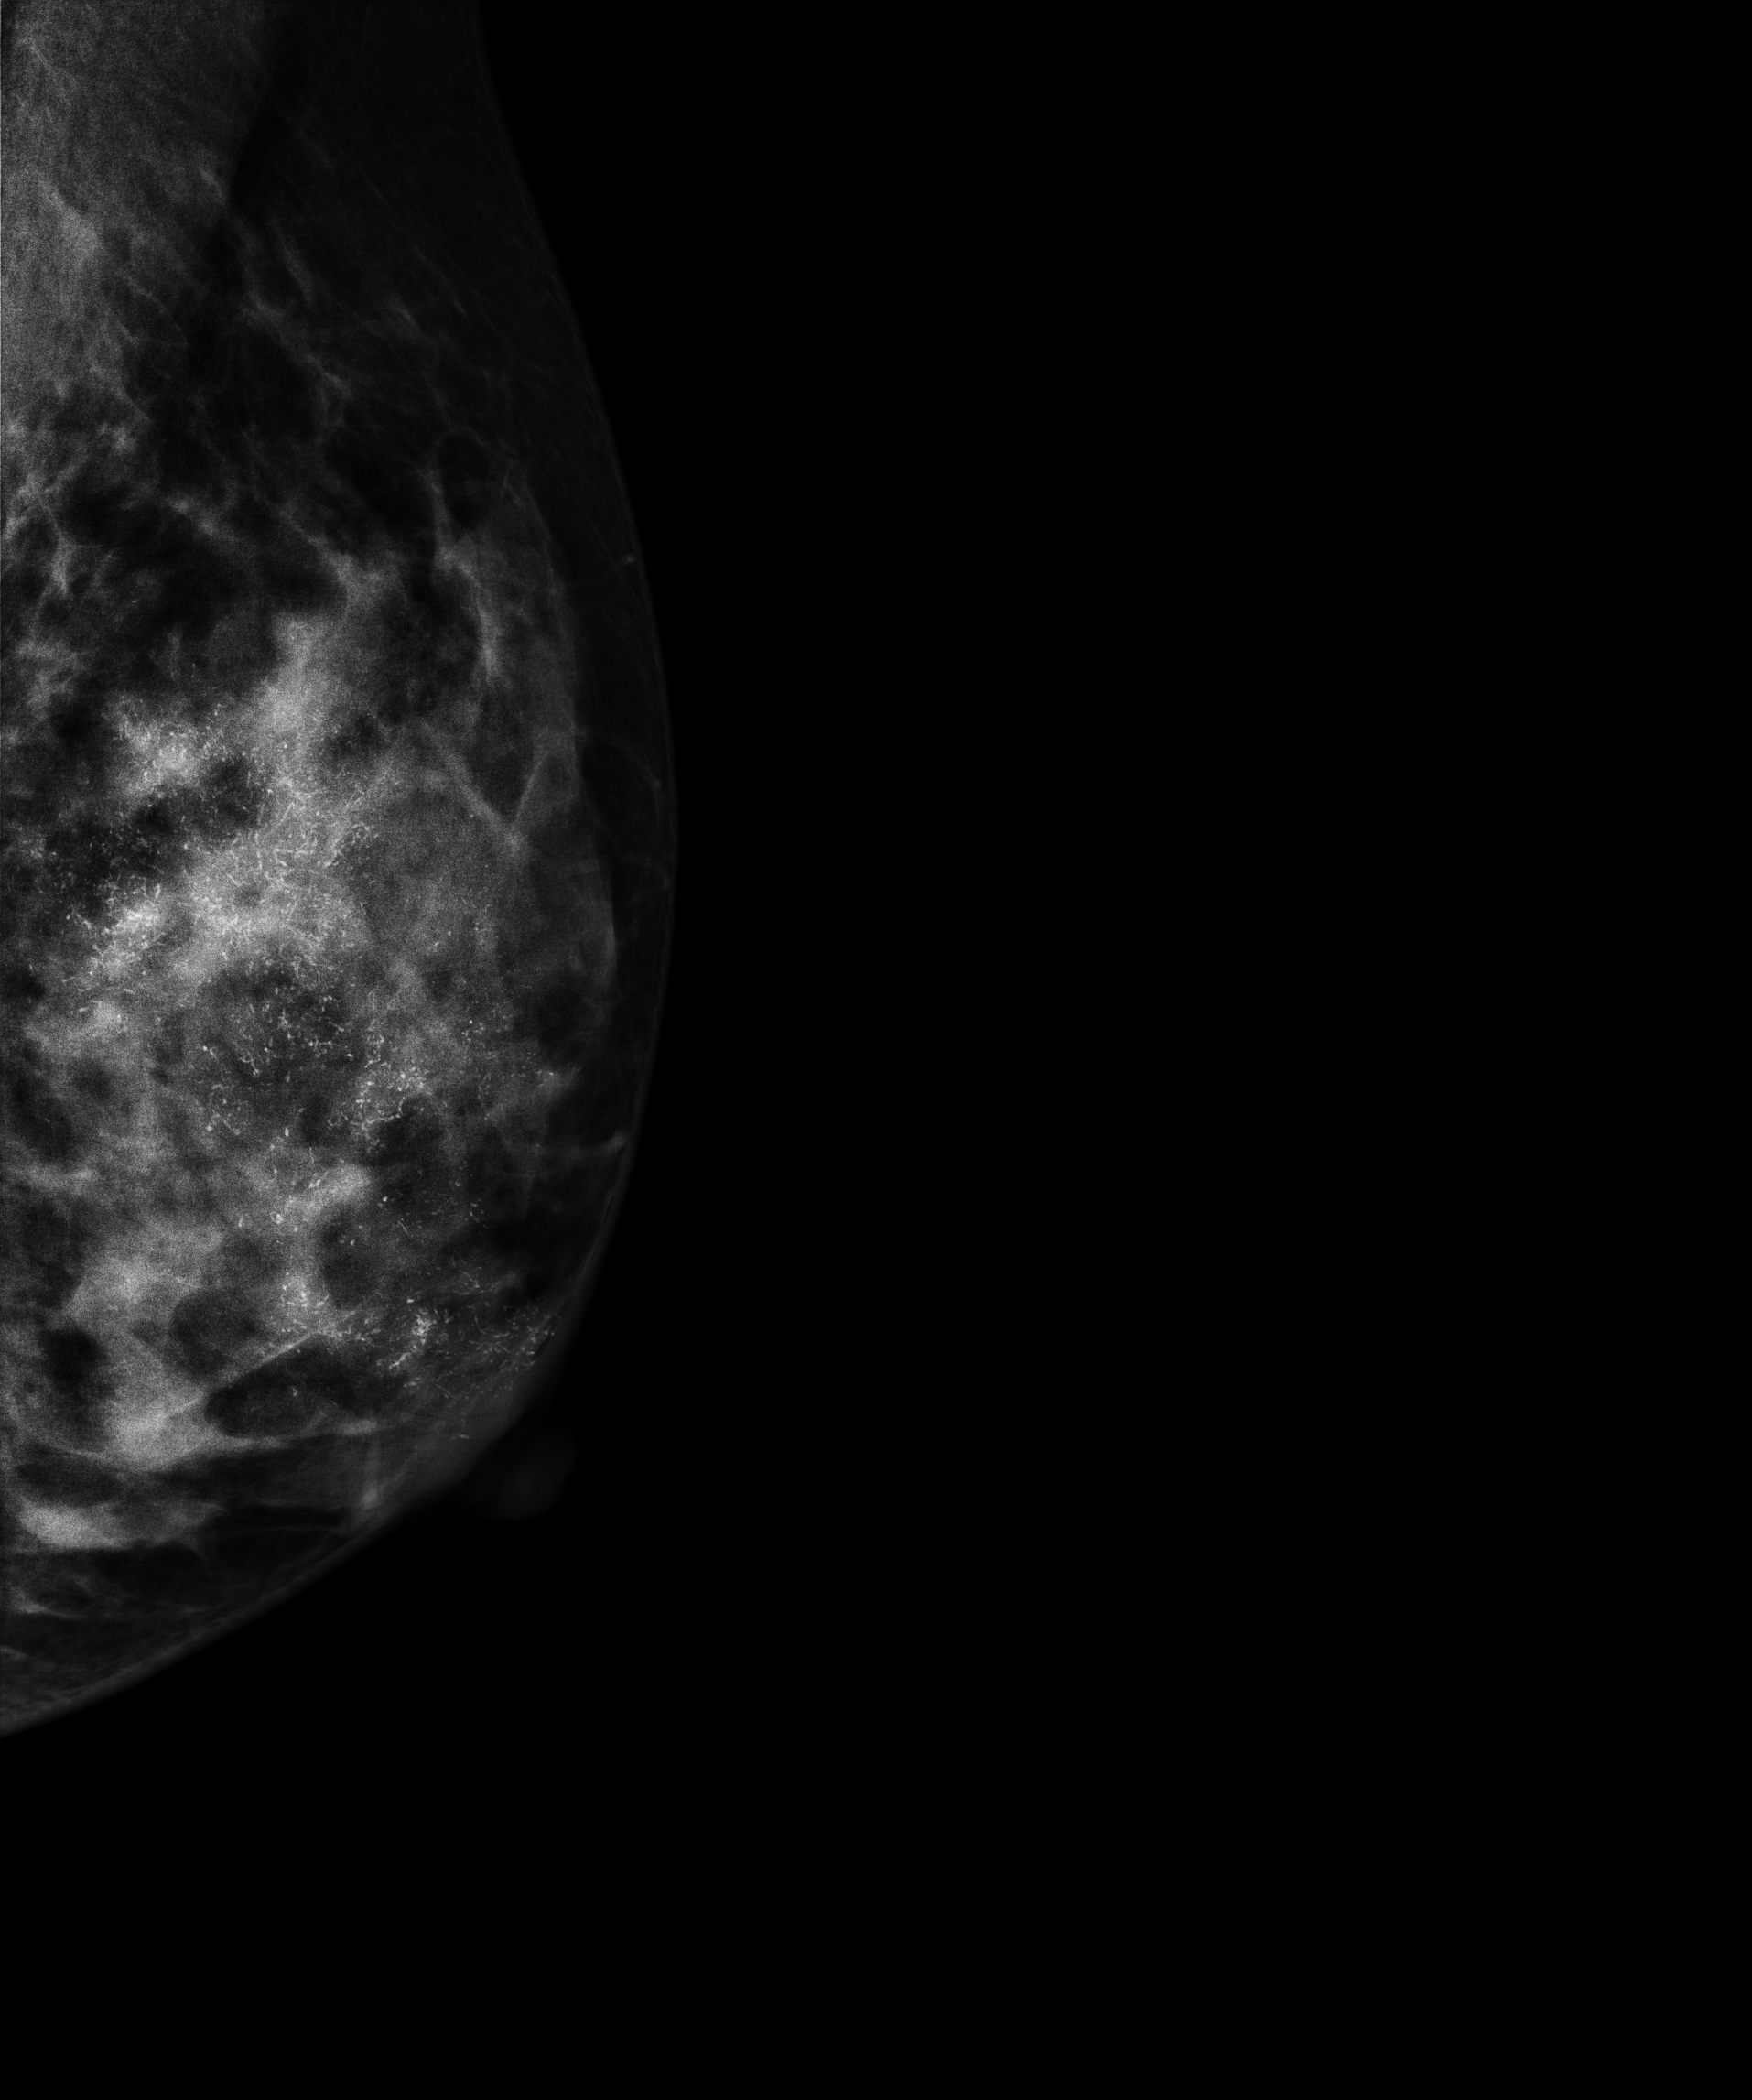
MLO mammogram of the left breast. 27 y/o patient.
This breast has calcifications, biopsy-proven malignant.